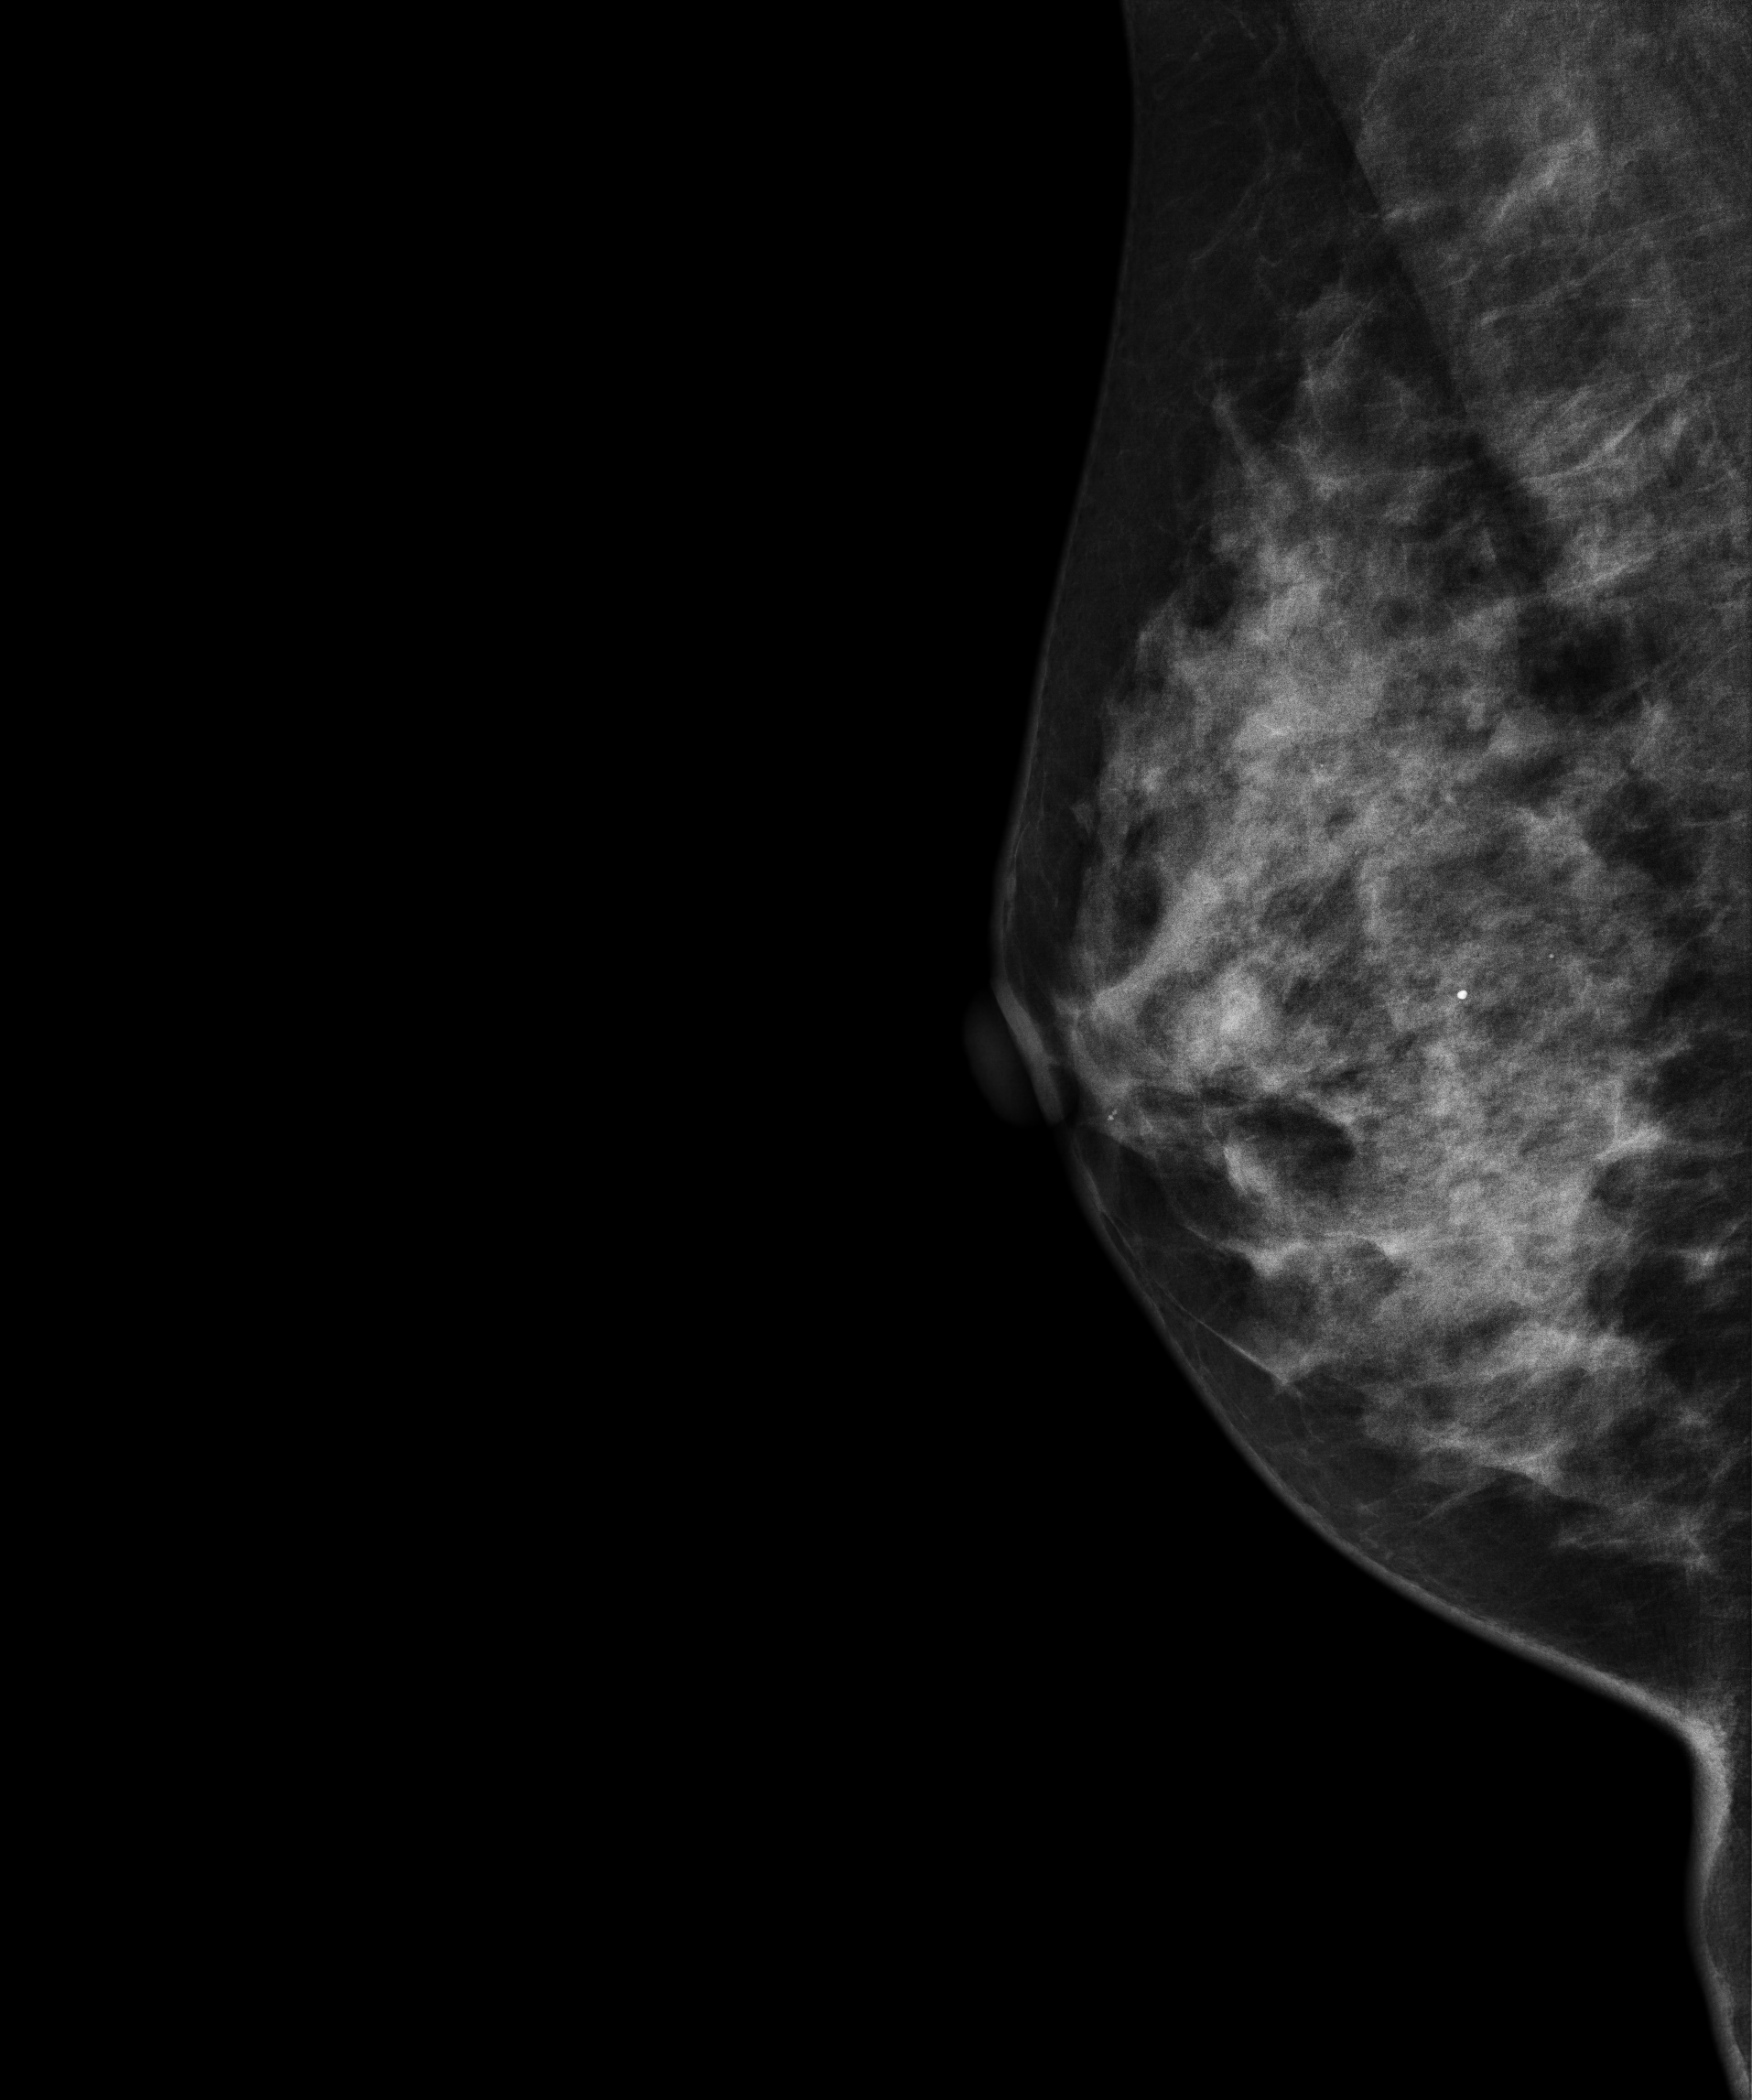
Medio-lateral oblique mammogram of the right breast. 46-year-old patient.
Contralateral breast — no documented abnormality on this side.